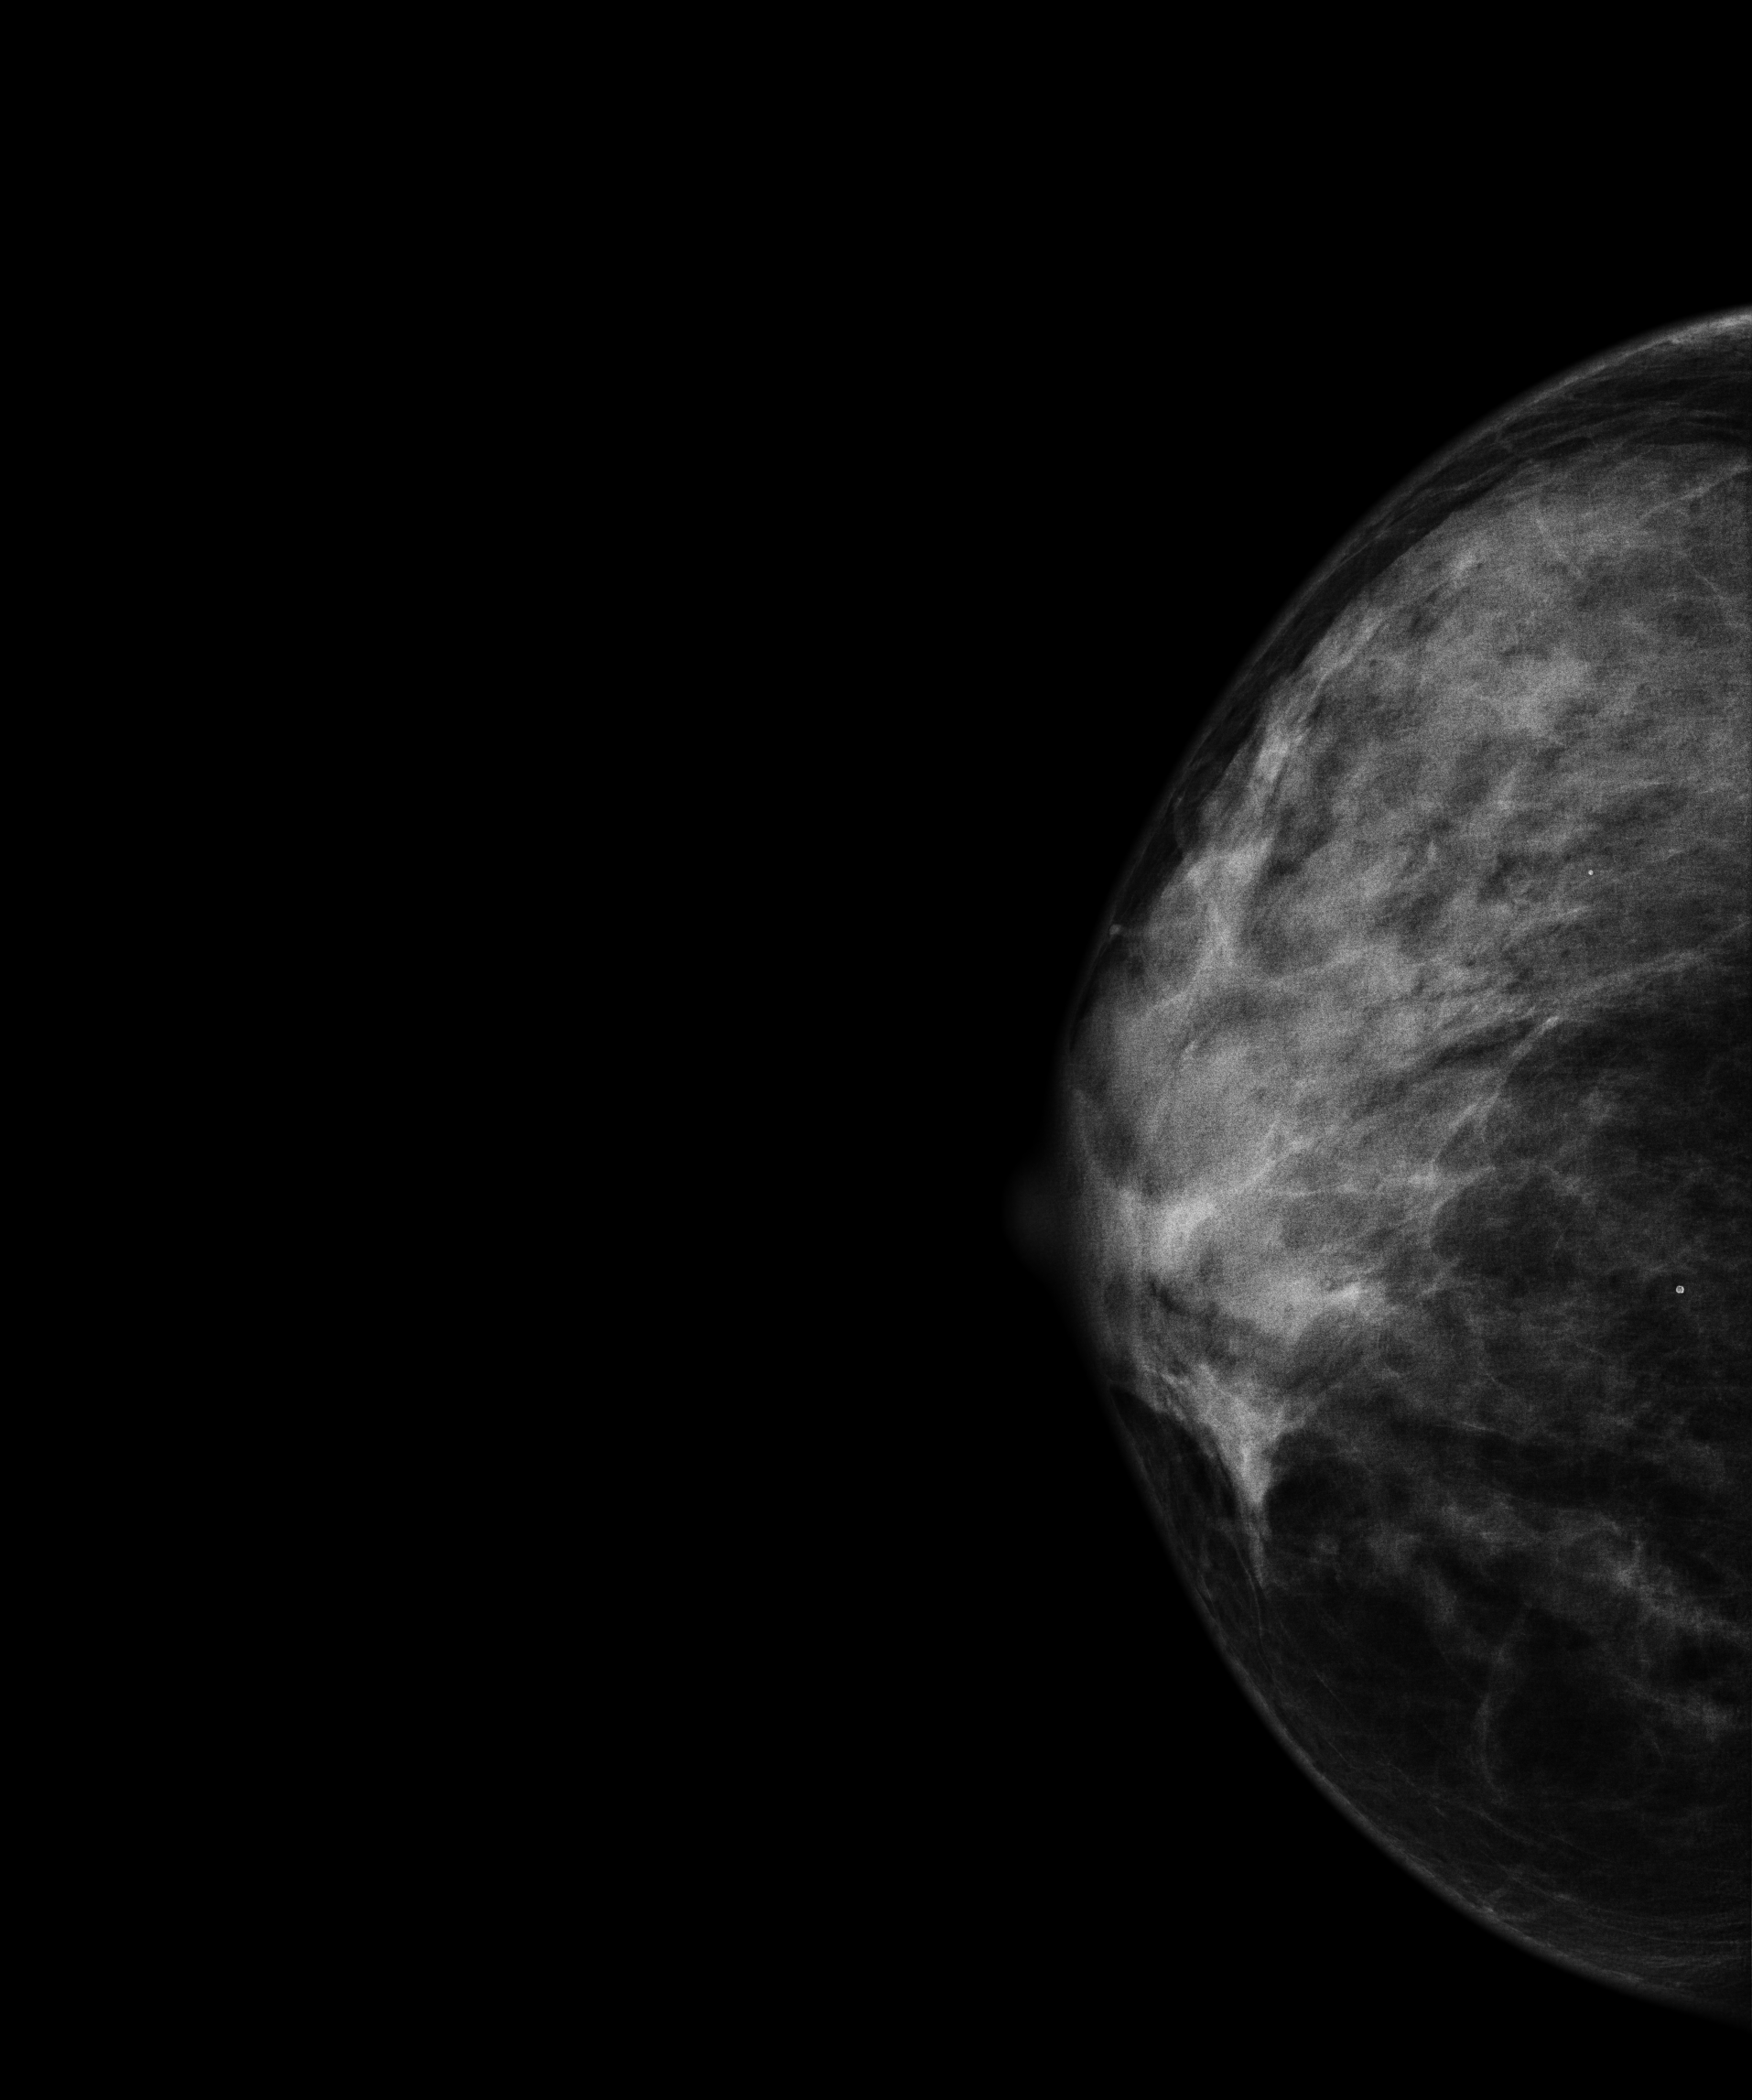
Mammogram — right cranio-caudal. 25-year-old patient.
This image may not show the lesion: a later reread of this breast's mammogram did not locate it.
This breast has calcifications, pathology-confirmed benign.